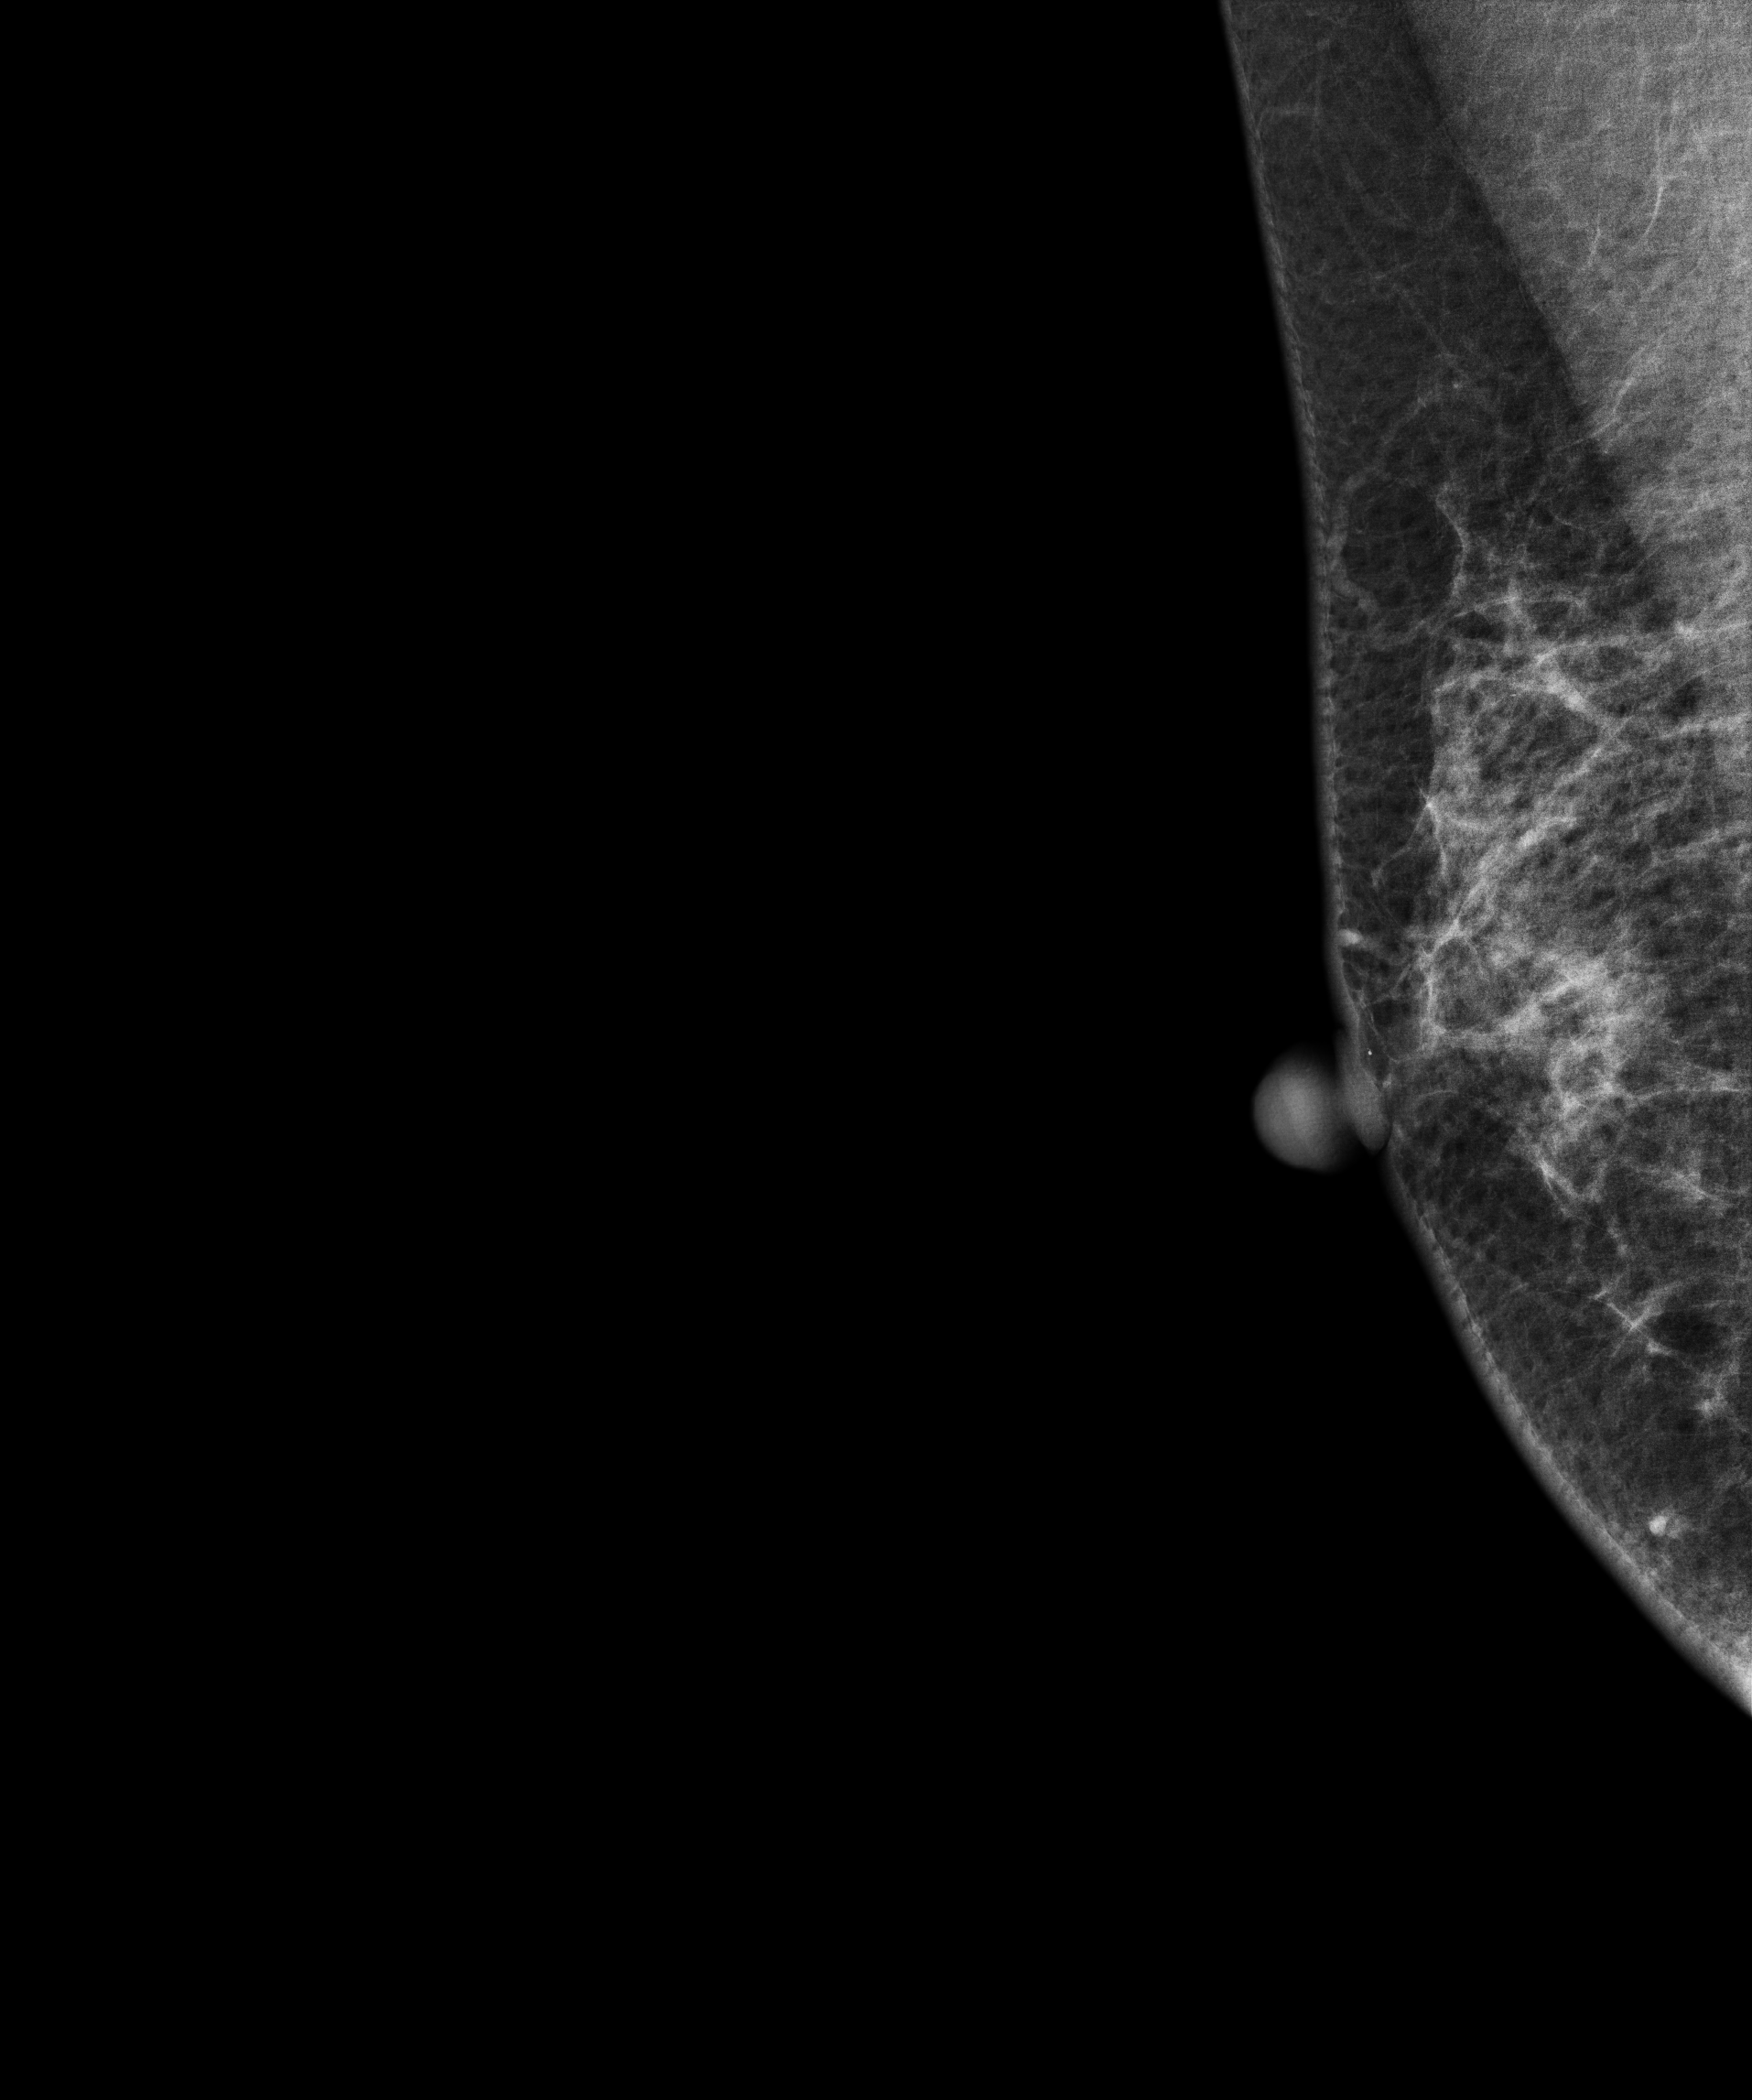
Digital mammography. Right breast, MLO projection. Patient age 53.
Contralateral breast — no documented abnormality on this side.